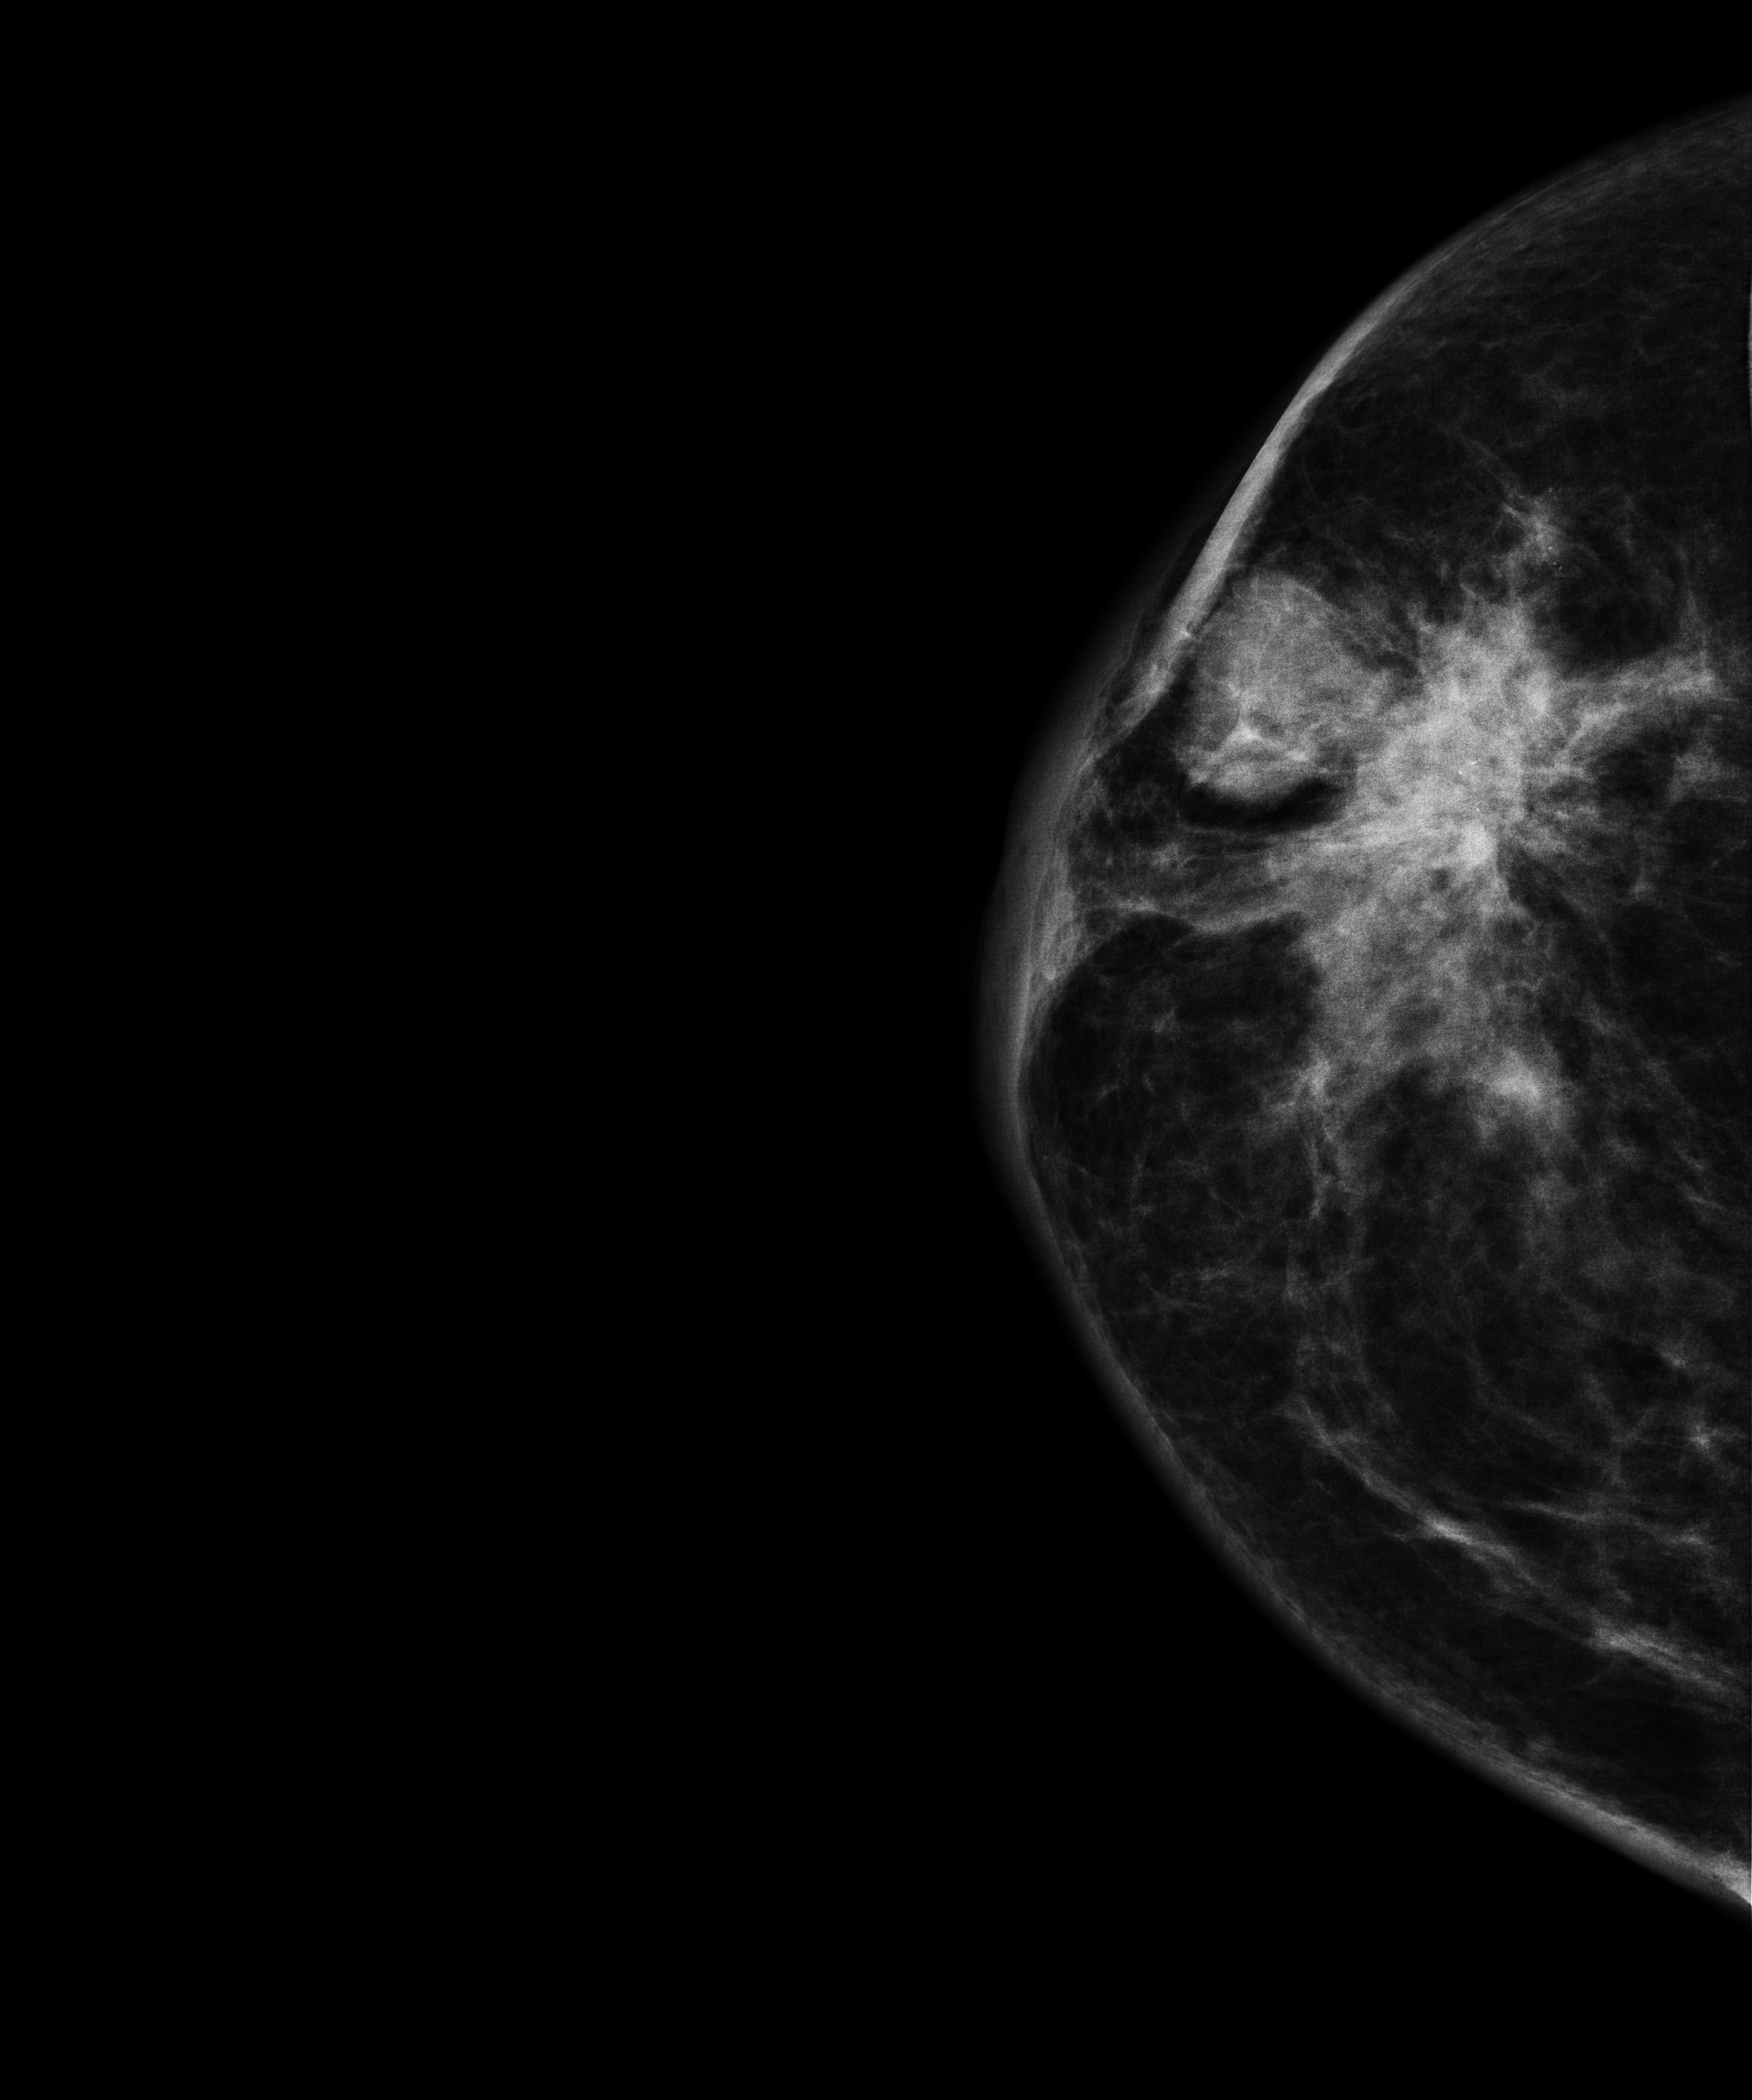
Digital mammography. Right breast, CC projection. Patient age 51.
This breast has a mass, histologically confirmed malignant. Molecular subtype: luminal A.